Mammogram, left breast, CC view. 47-year-old patient.
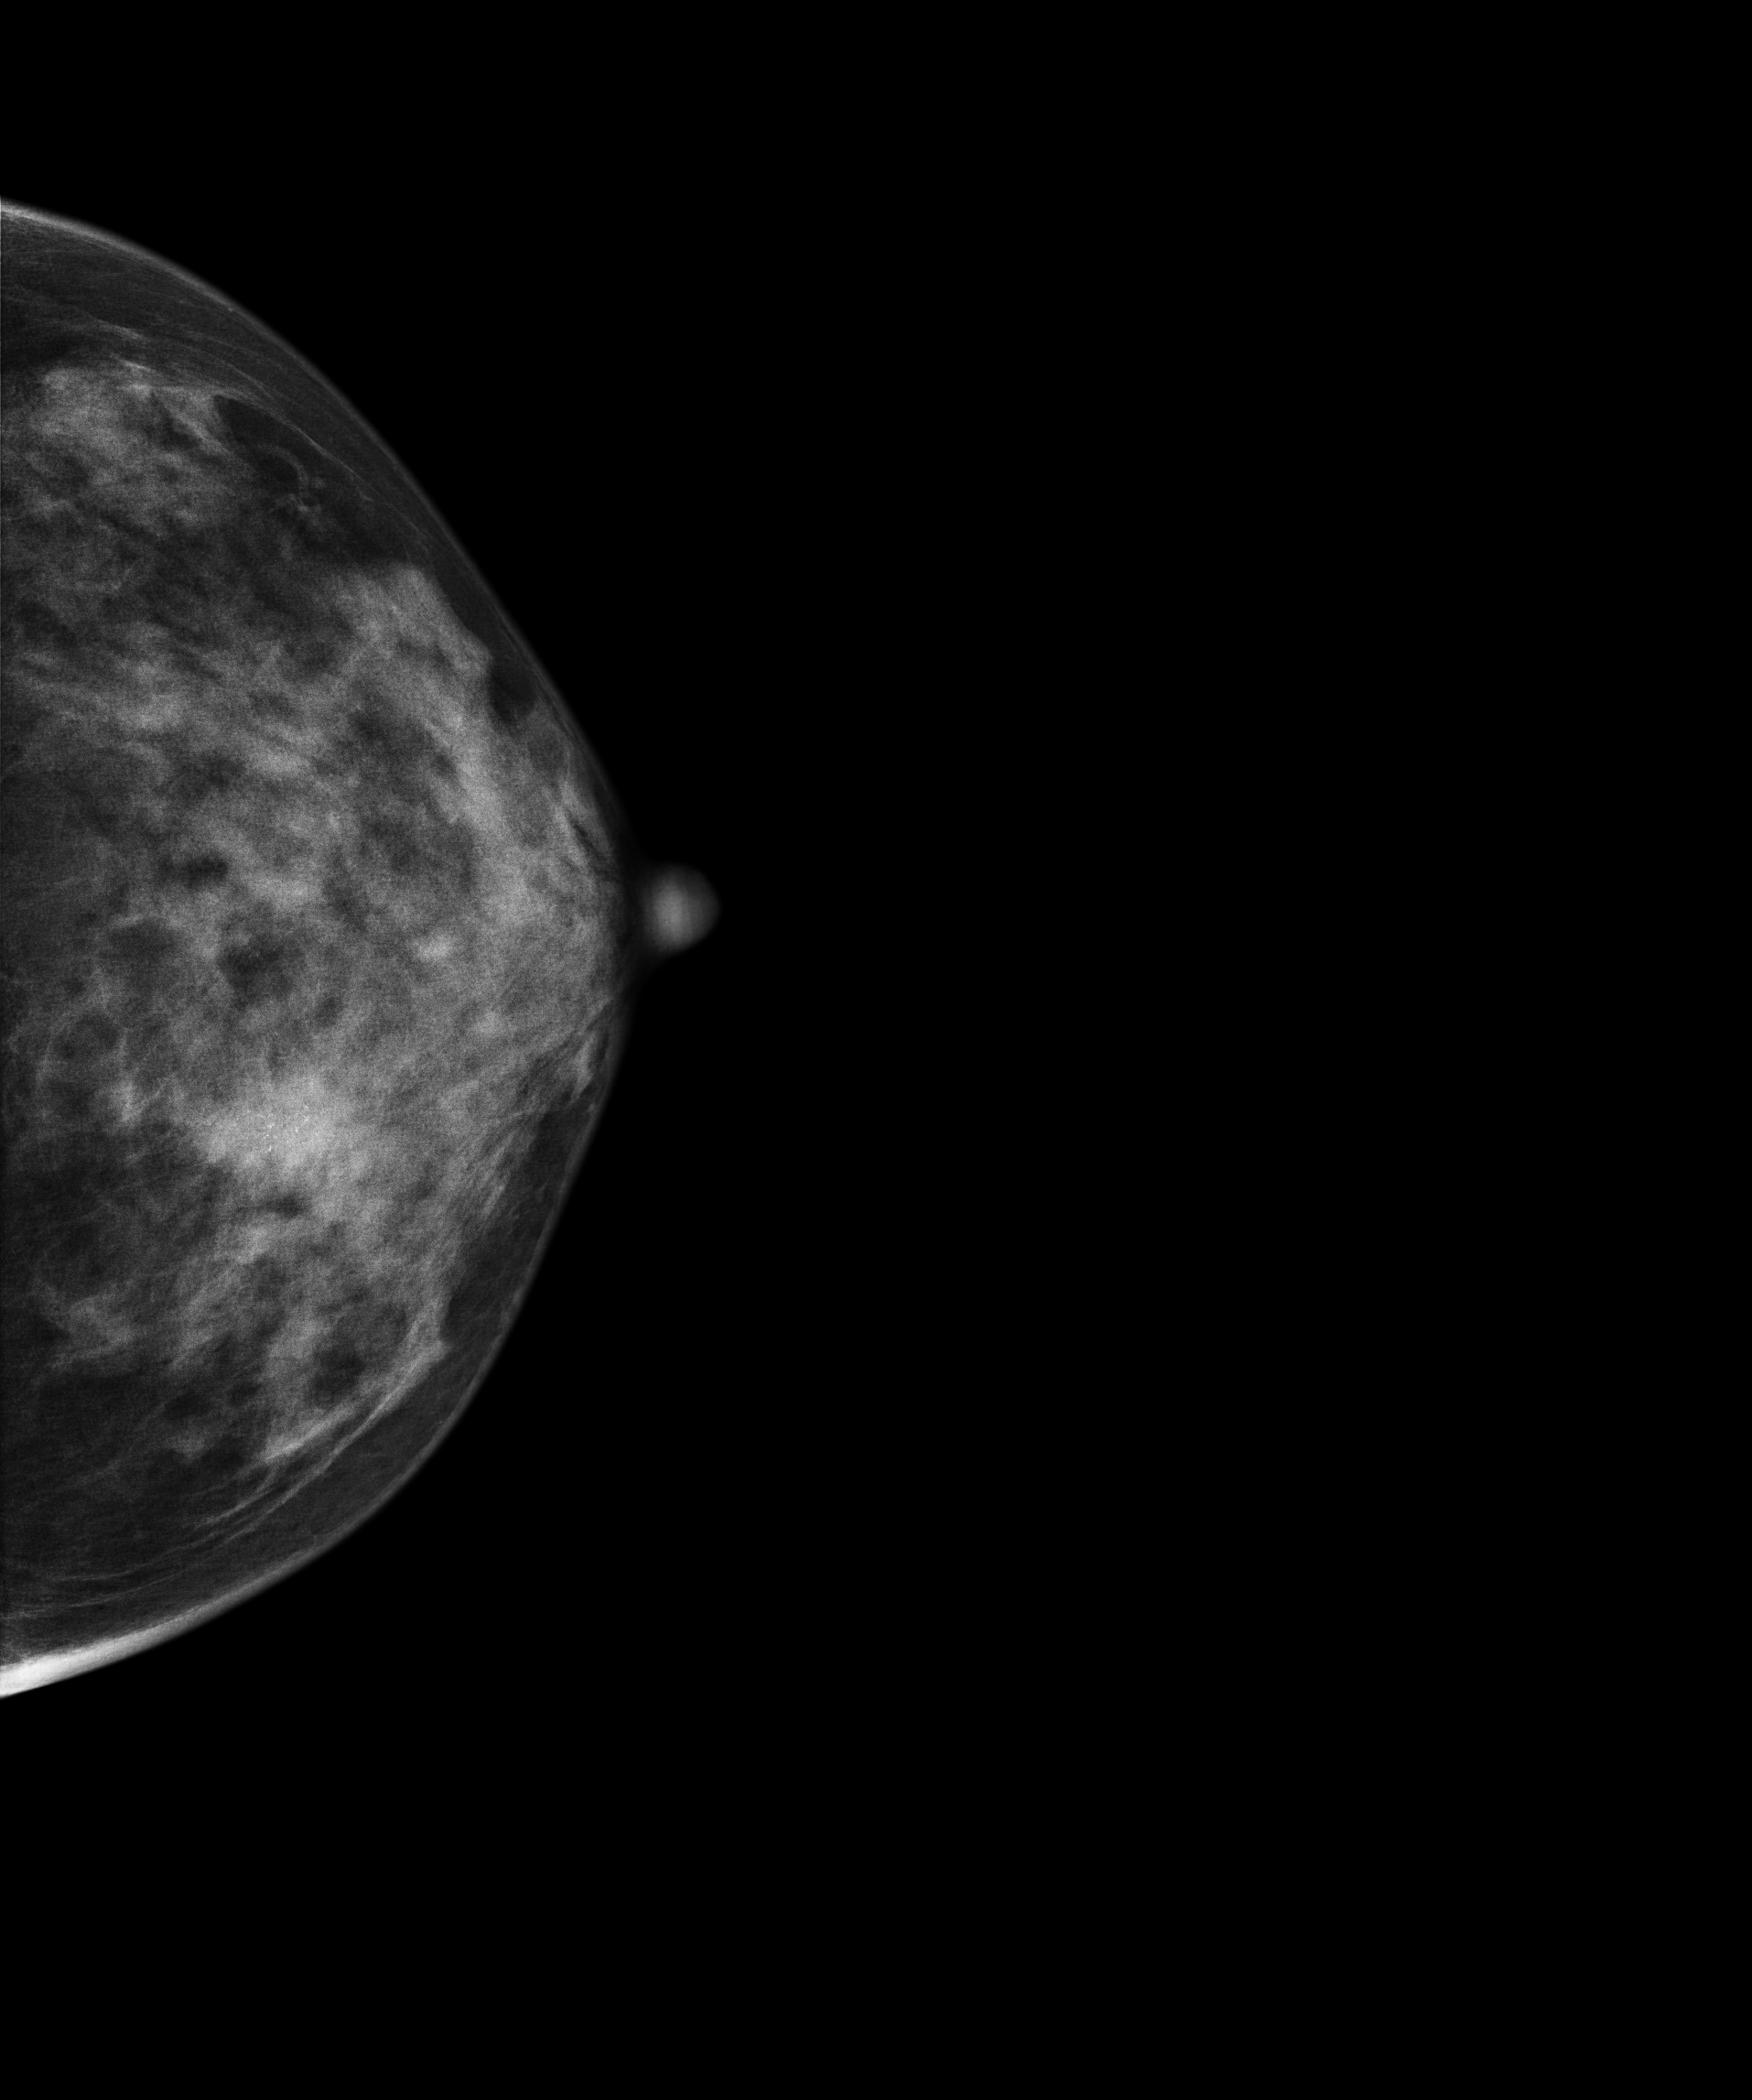
This breast has a mass and calcifications, pathology-confirmed malignant. Molecular subtype: luminal B.